Mammogram, left breast, CC view. 69 y/o patient.
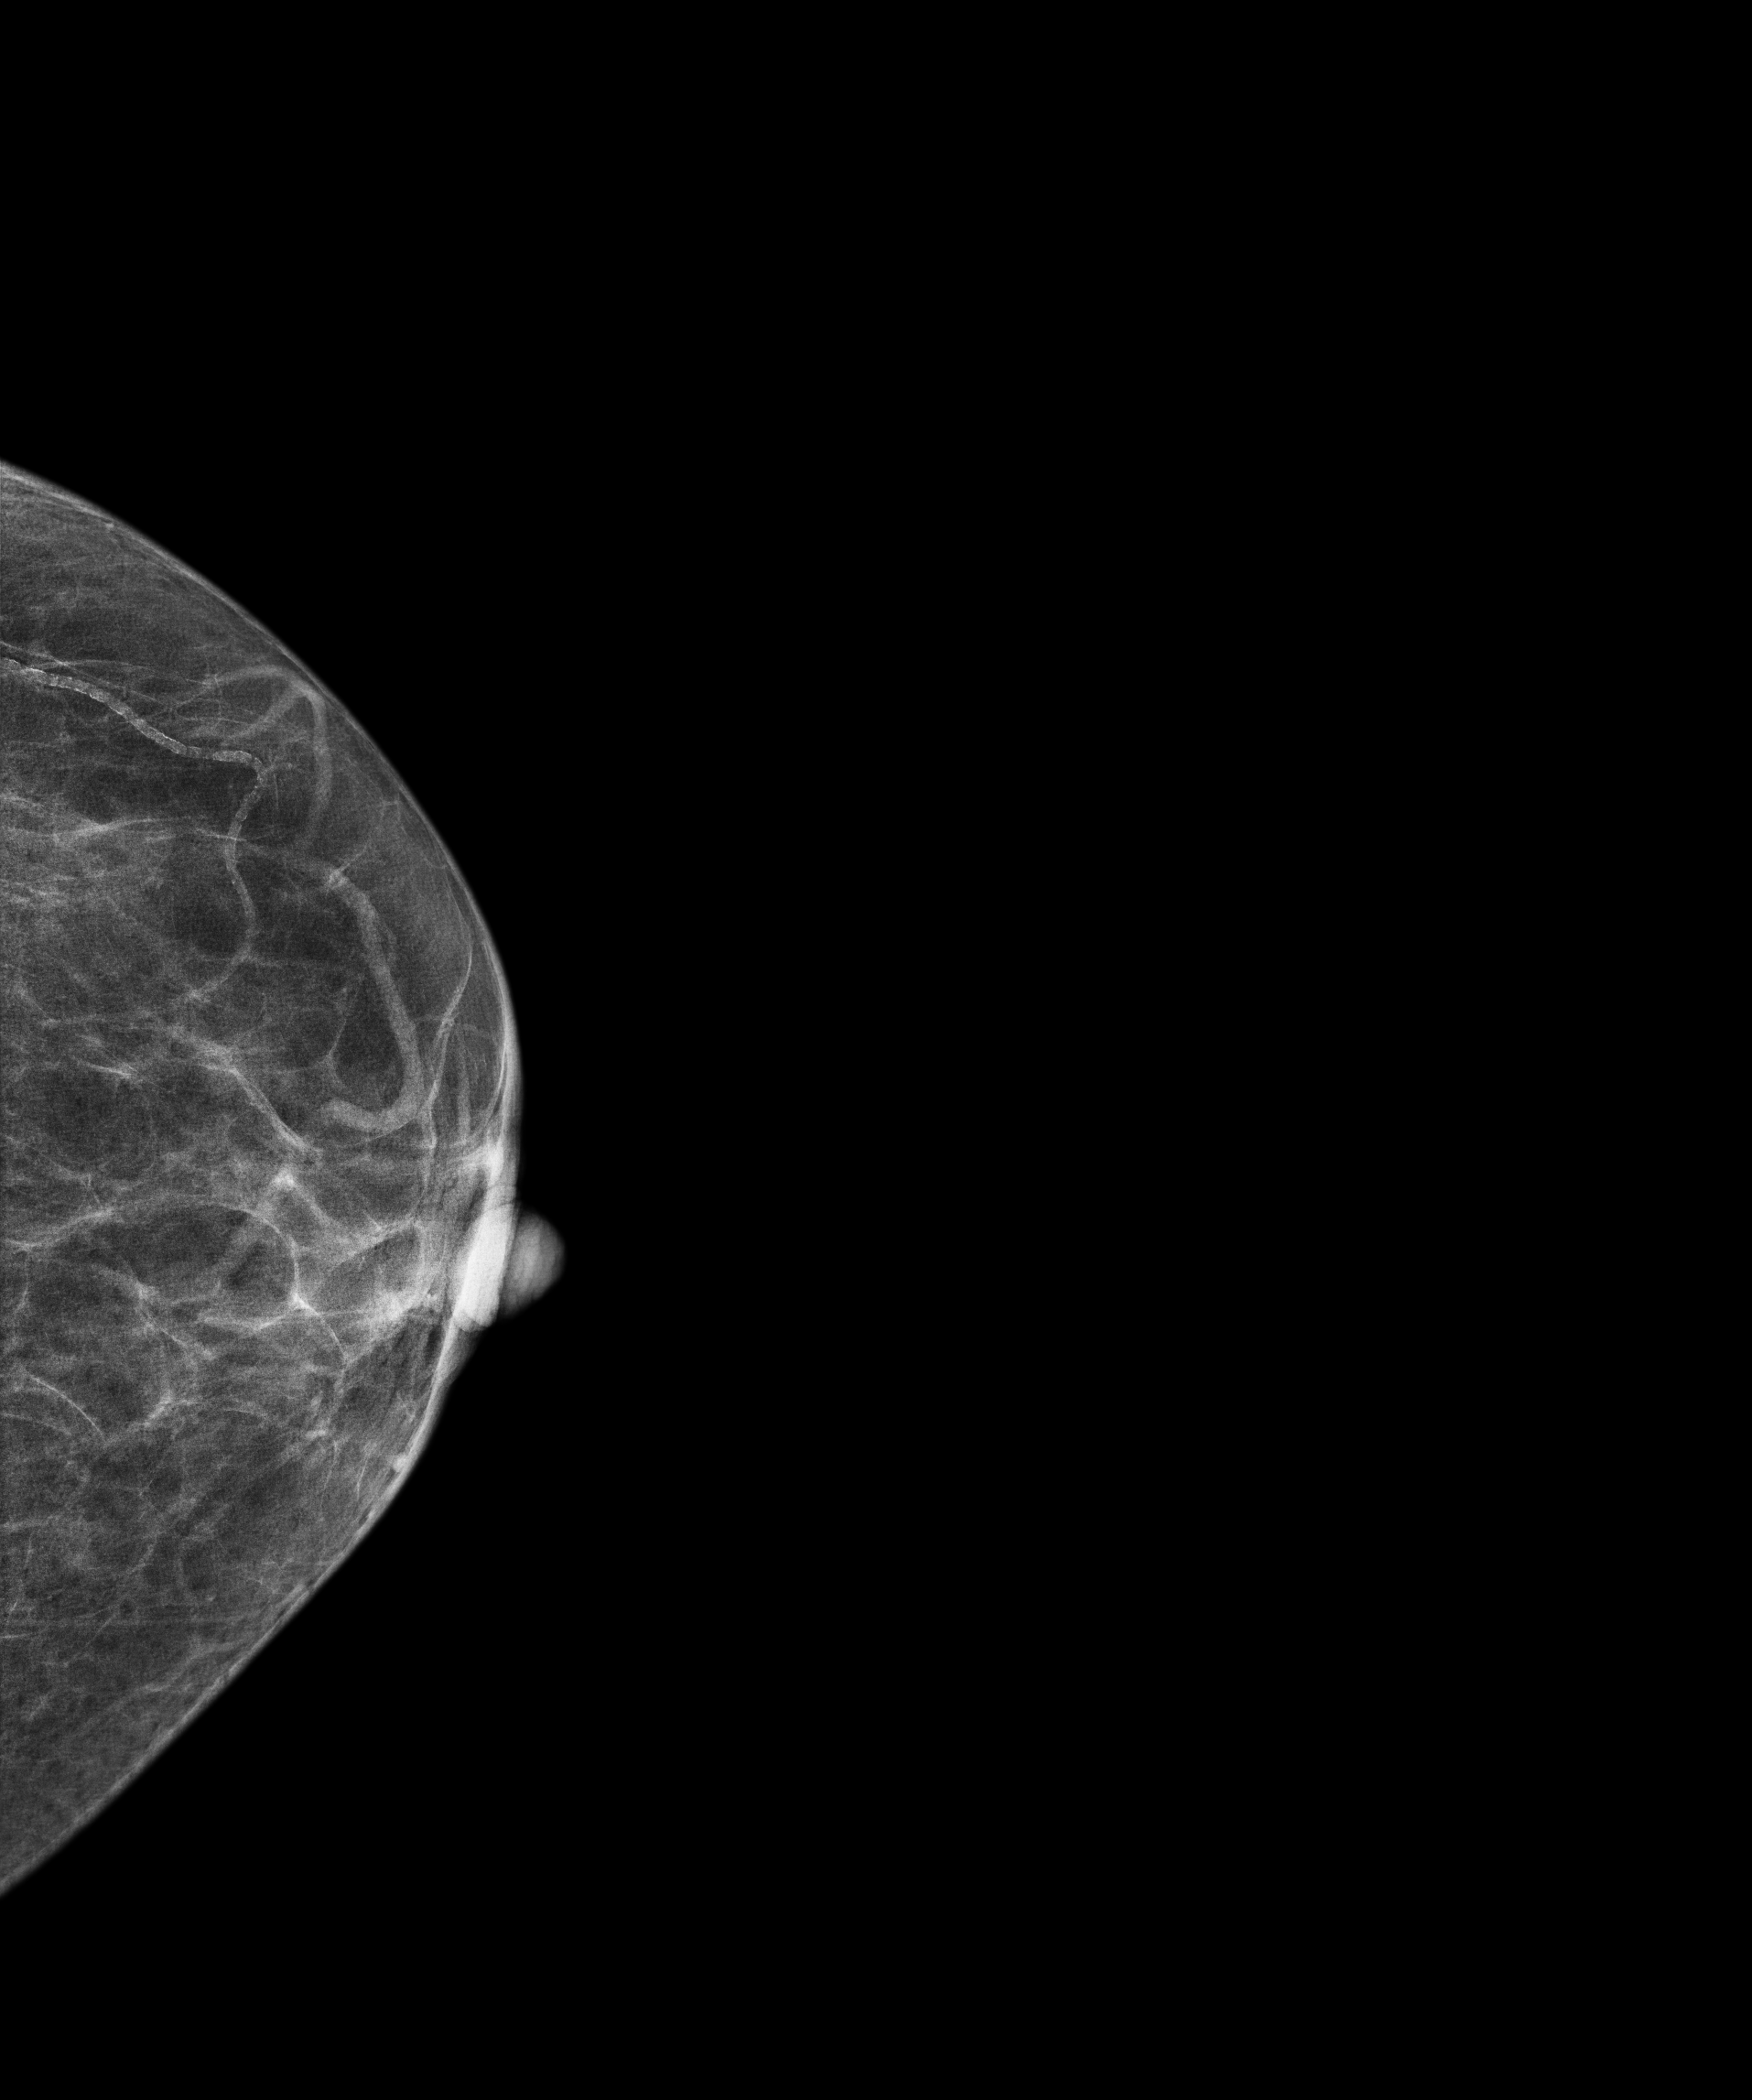
This breast has a mass, histologically confirmed malignant. Molecular subtype: luminal B.